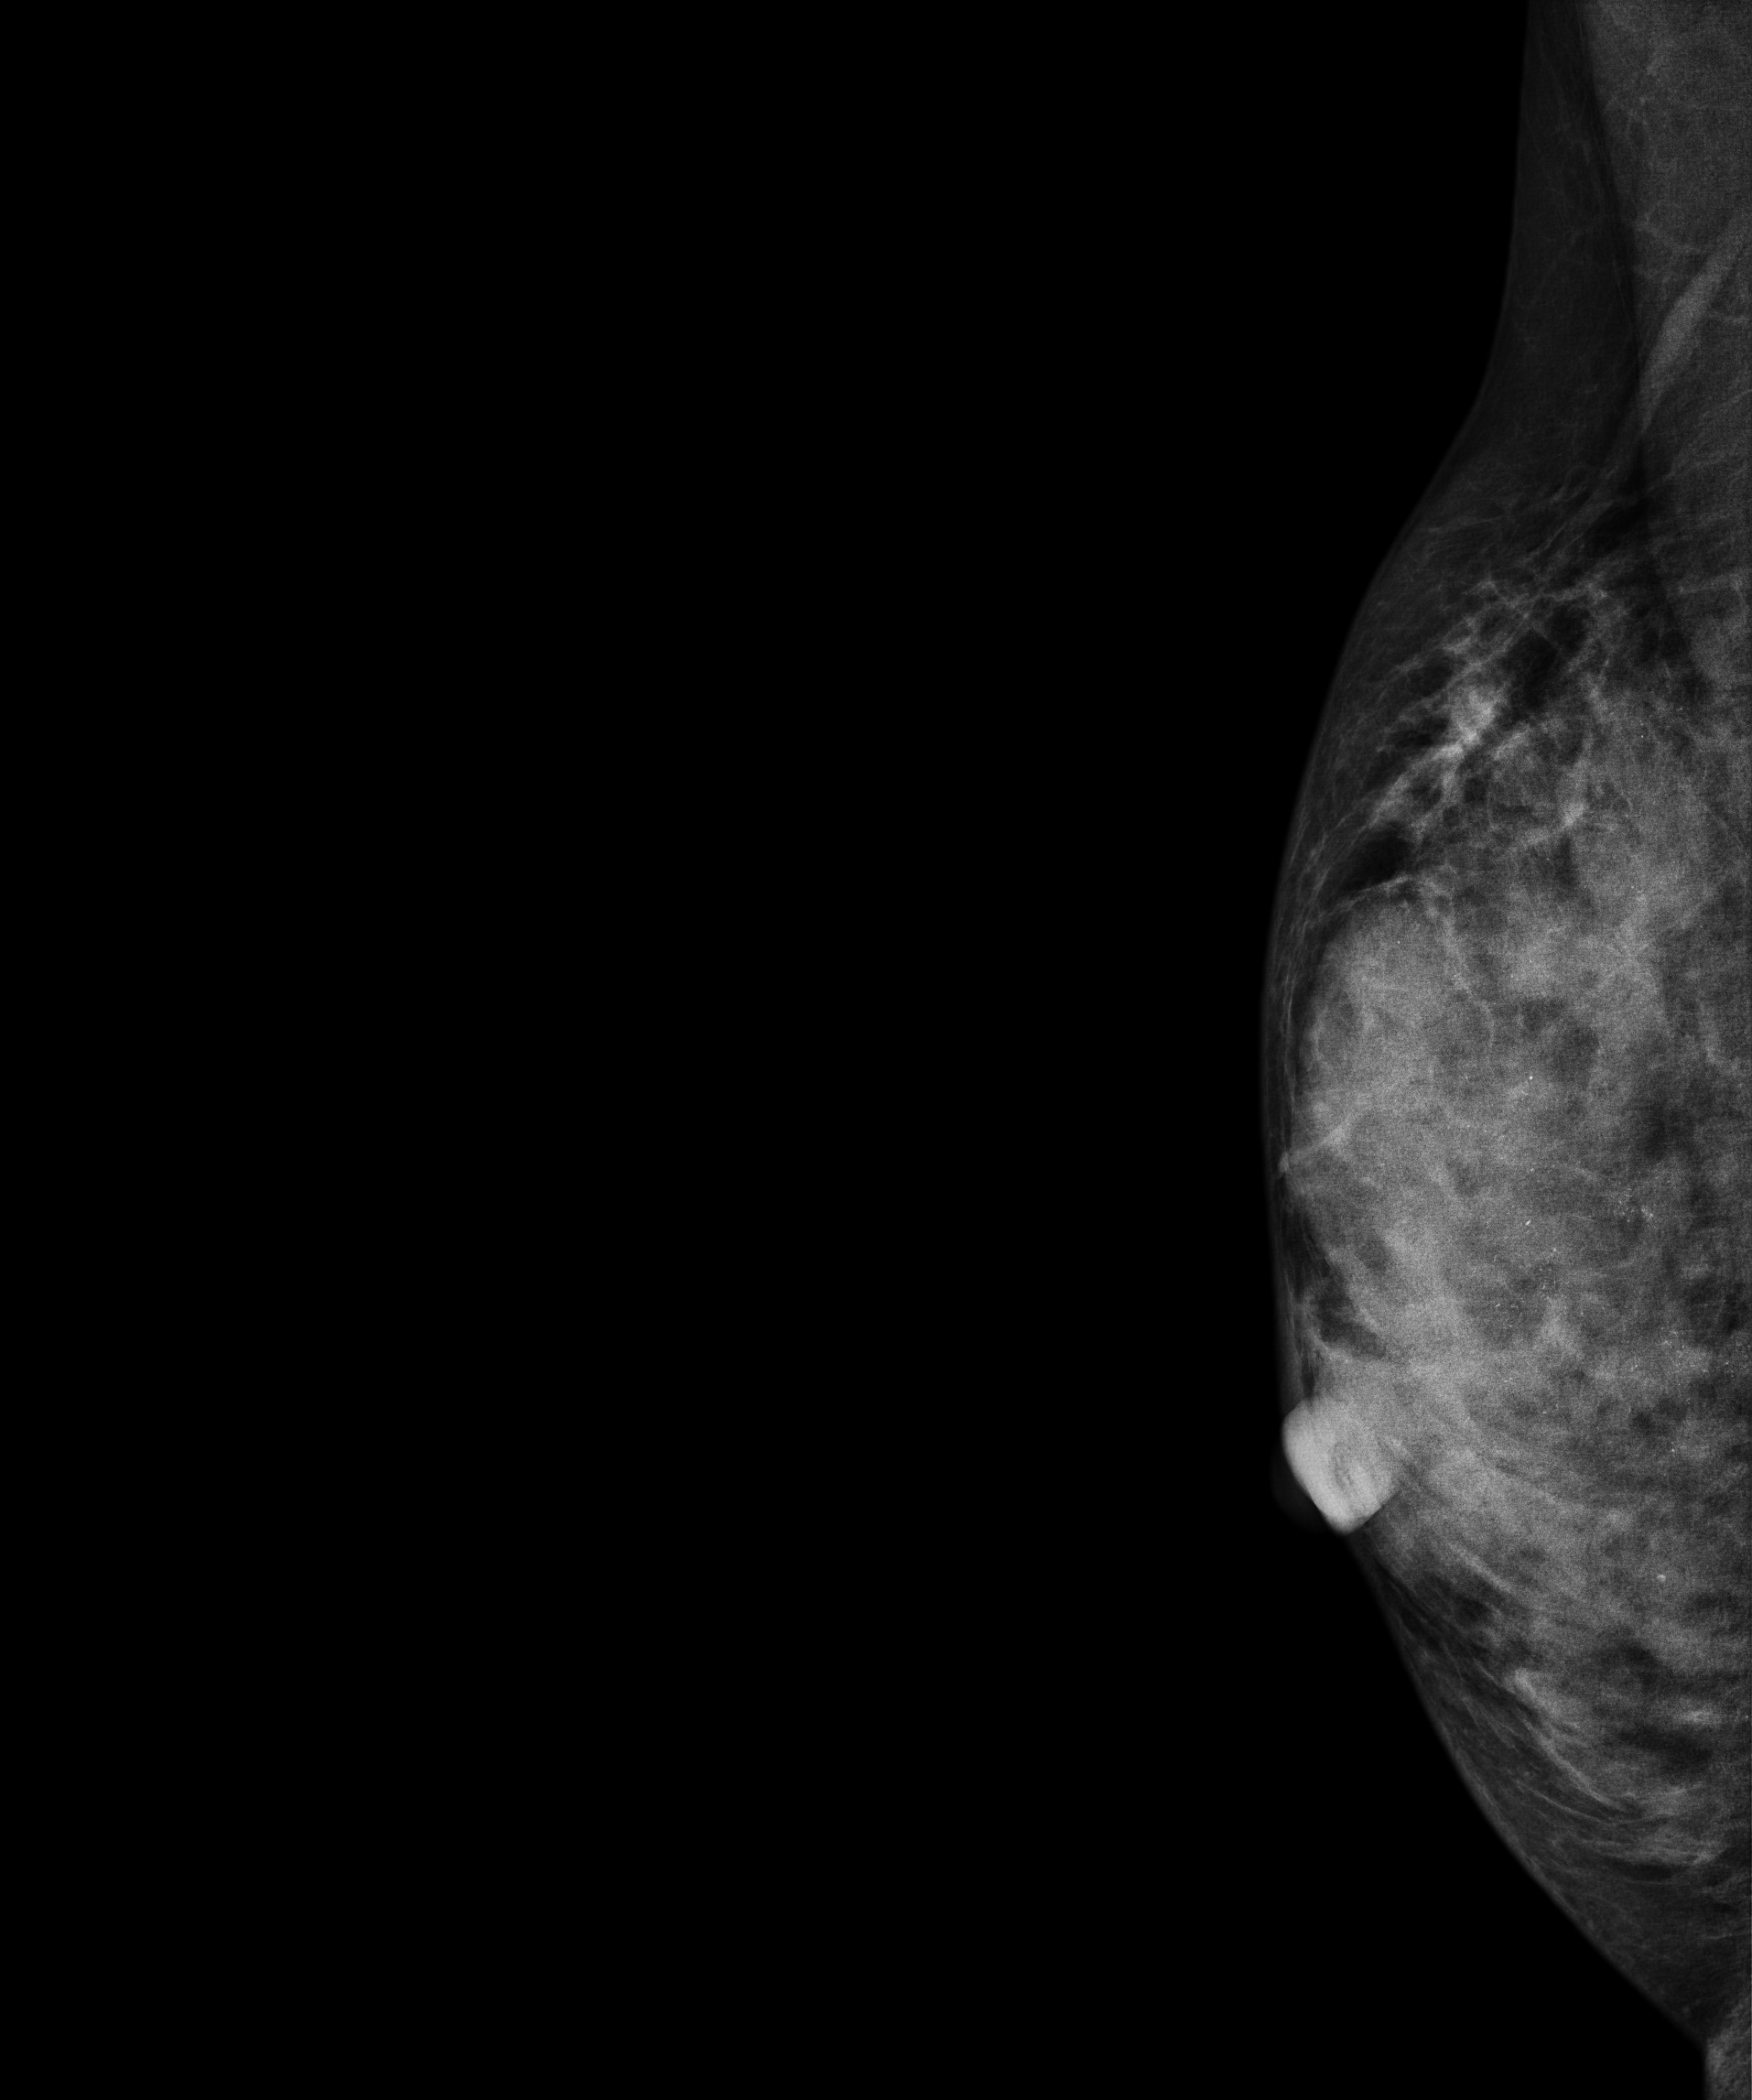
MLO mammogram of the right breast. 51 y/o patient.
This breast has calcifications, pathology-confirmed malignant.